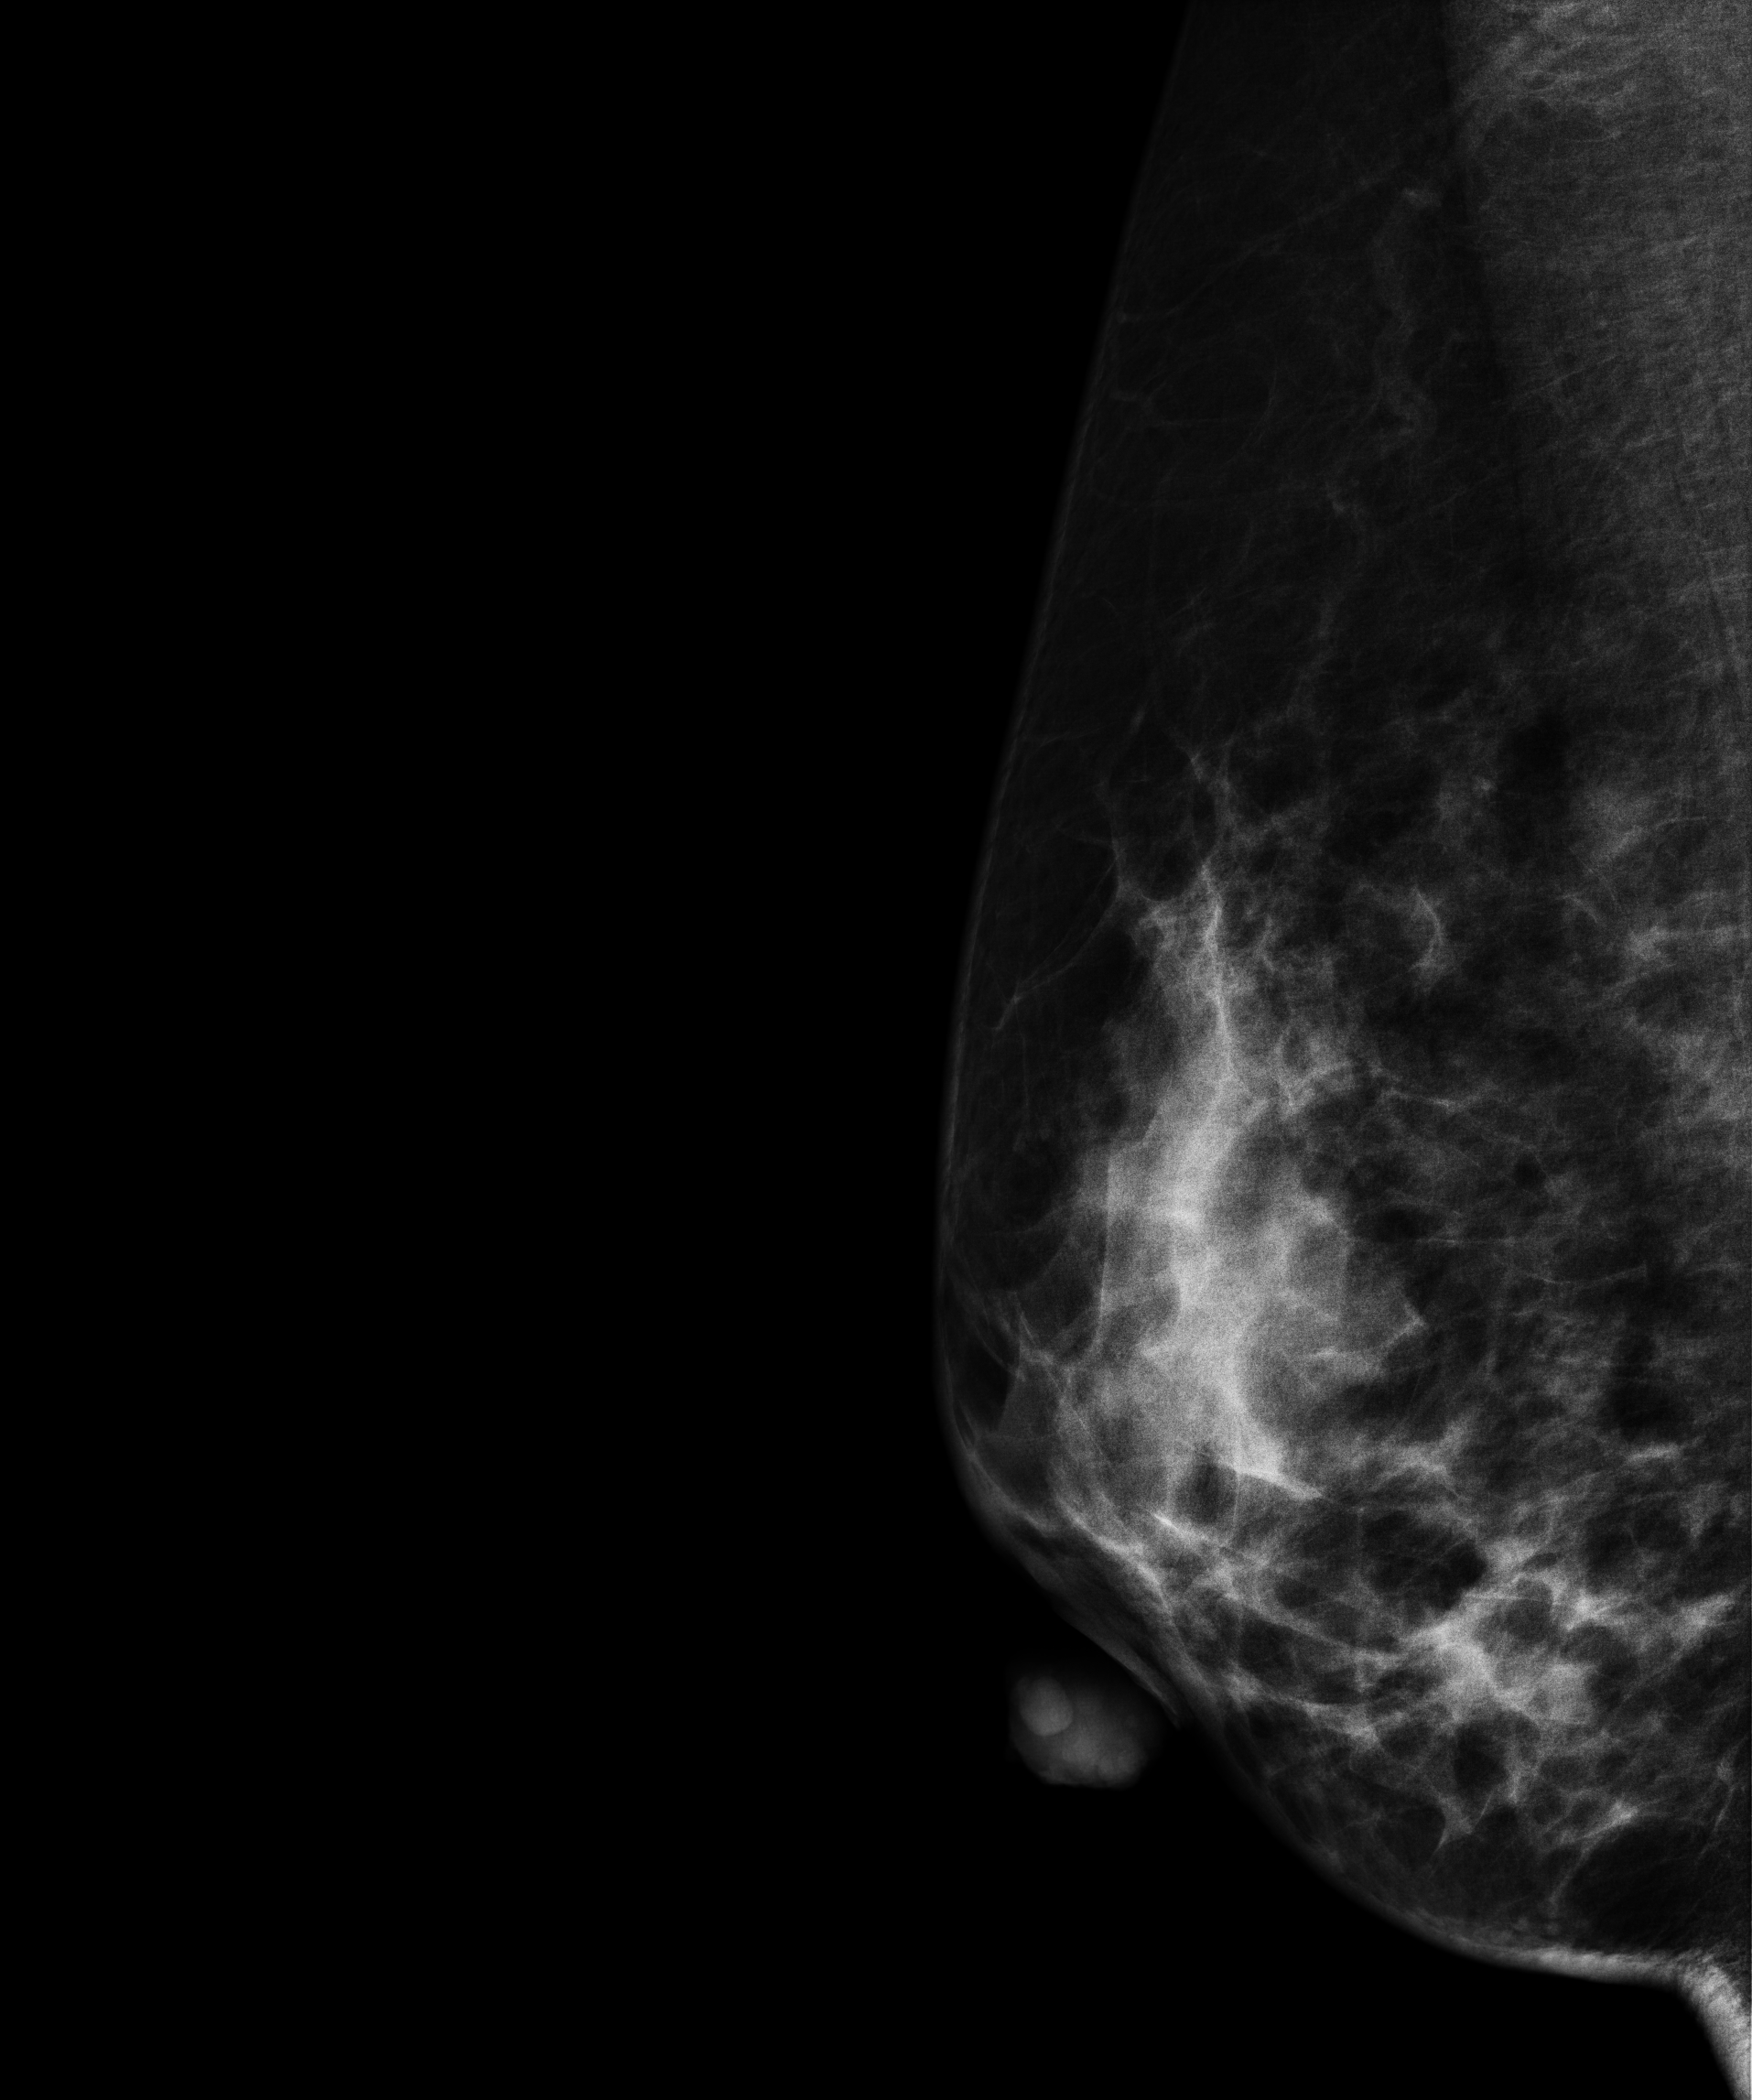
Digital mammography. Right breast, medio-lateral oblique projection. 40 y/o patient.
This breast has a mass, biopsy-proven malignant.